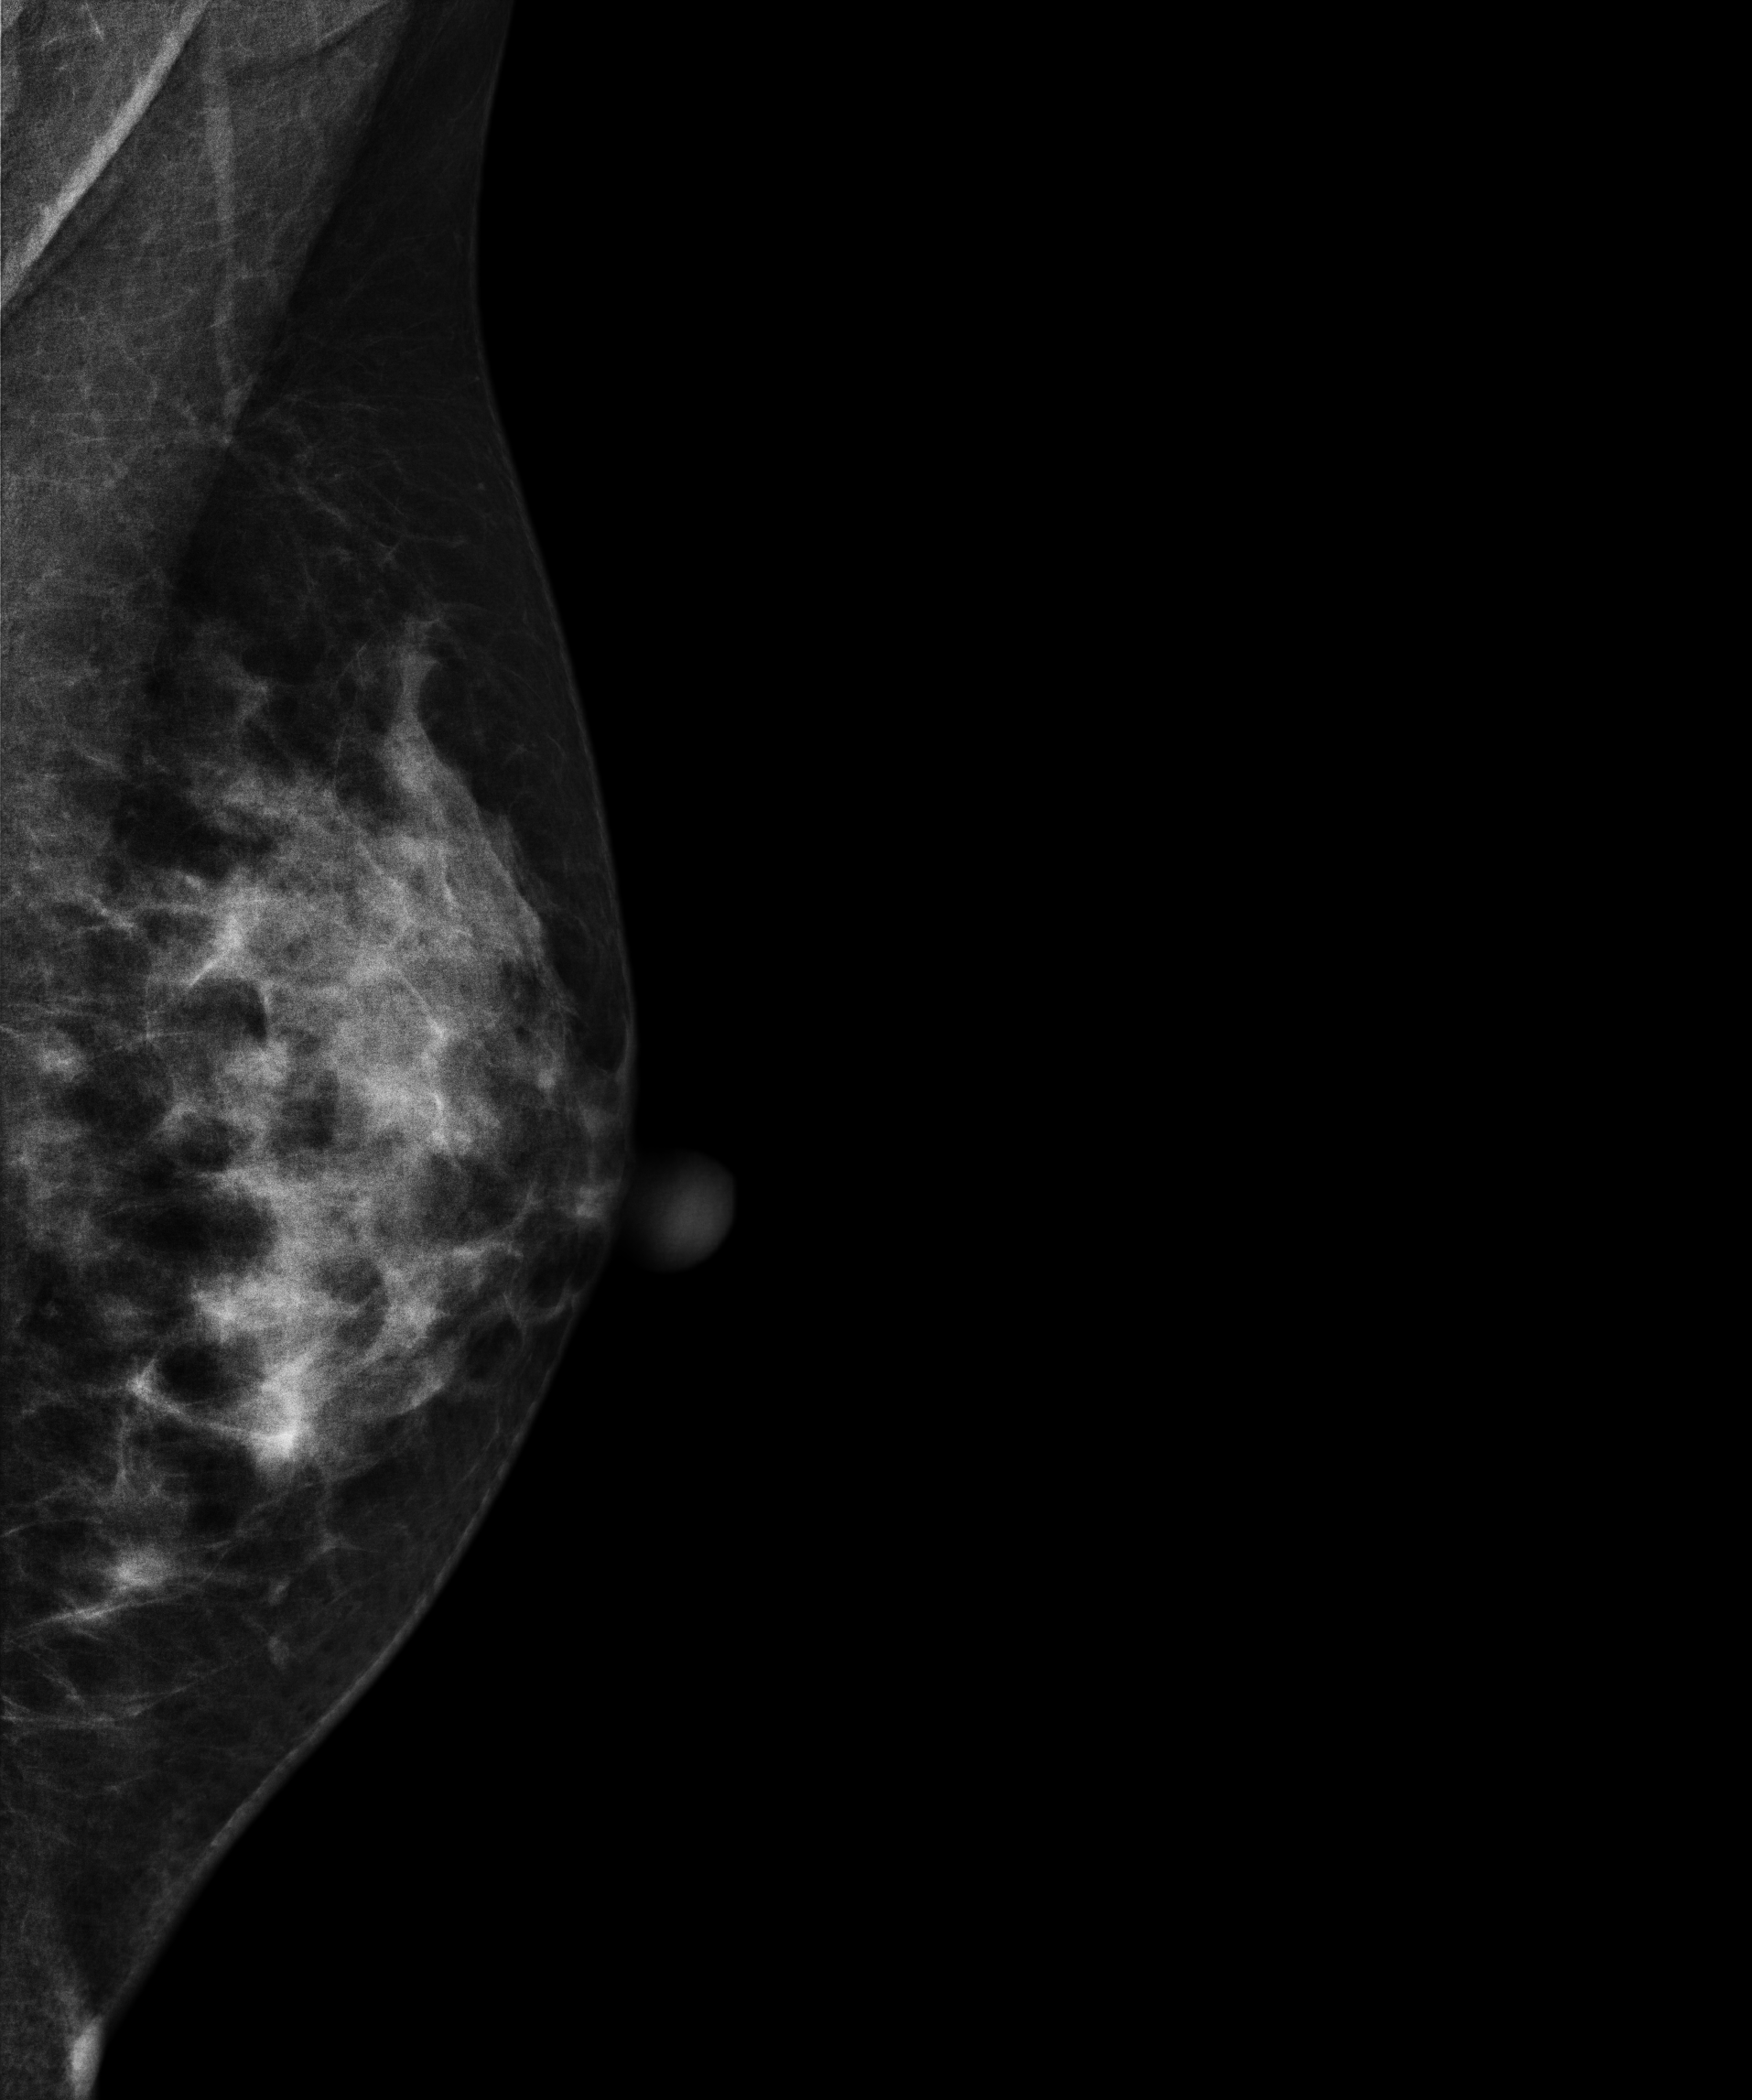
Mammogram, left breast, MLO view. Patient age 44.
Contralateral breast — no documented abnormality on this side.